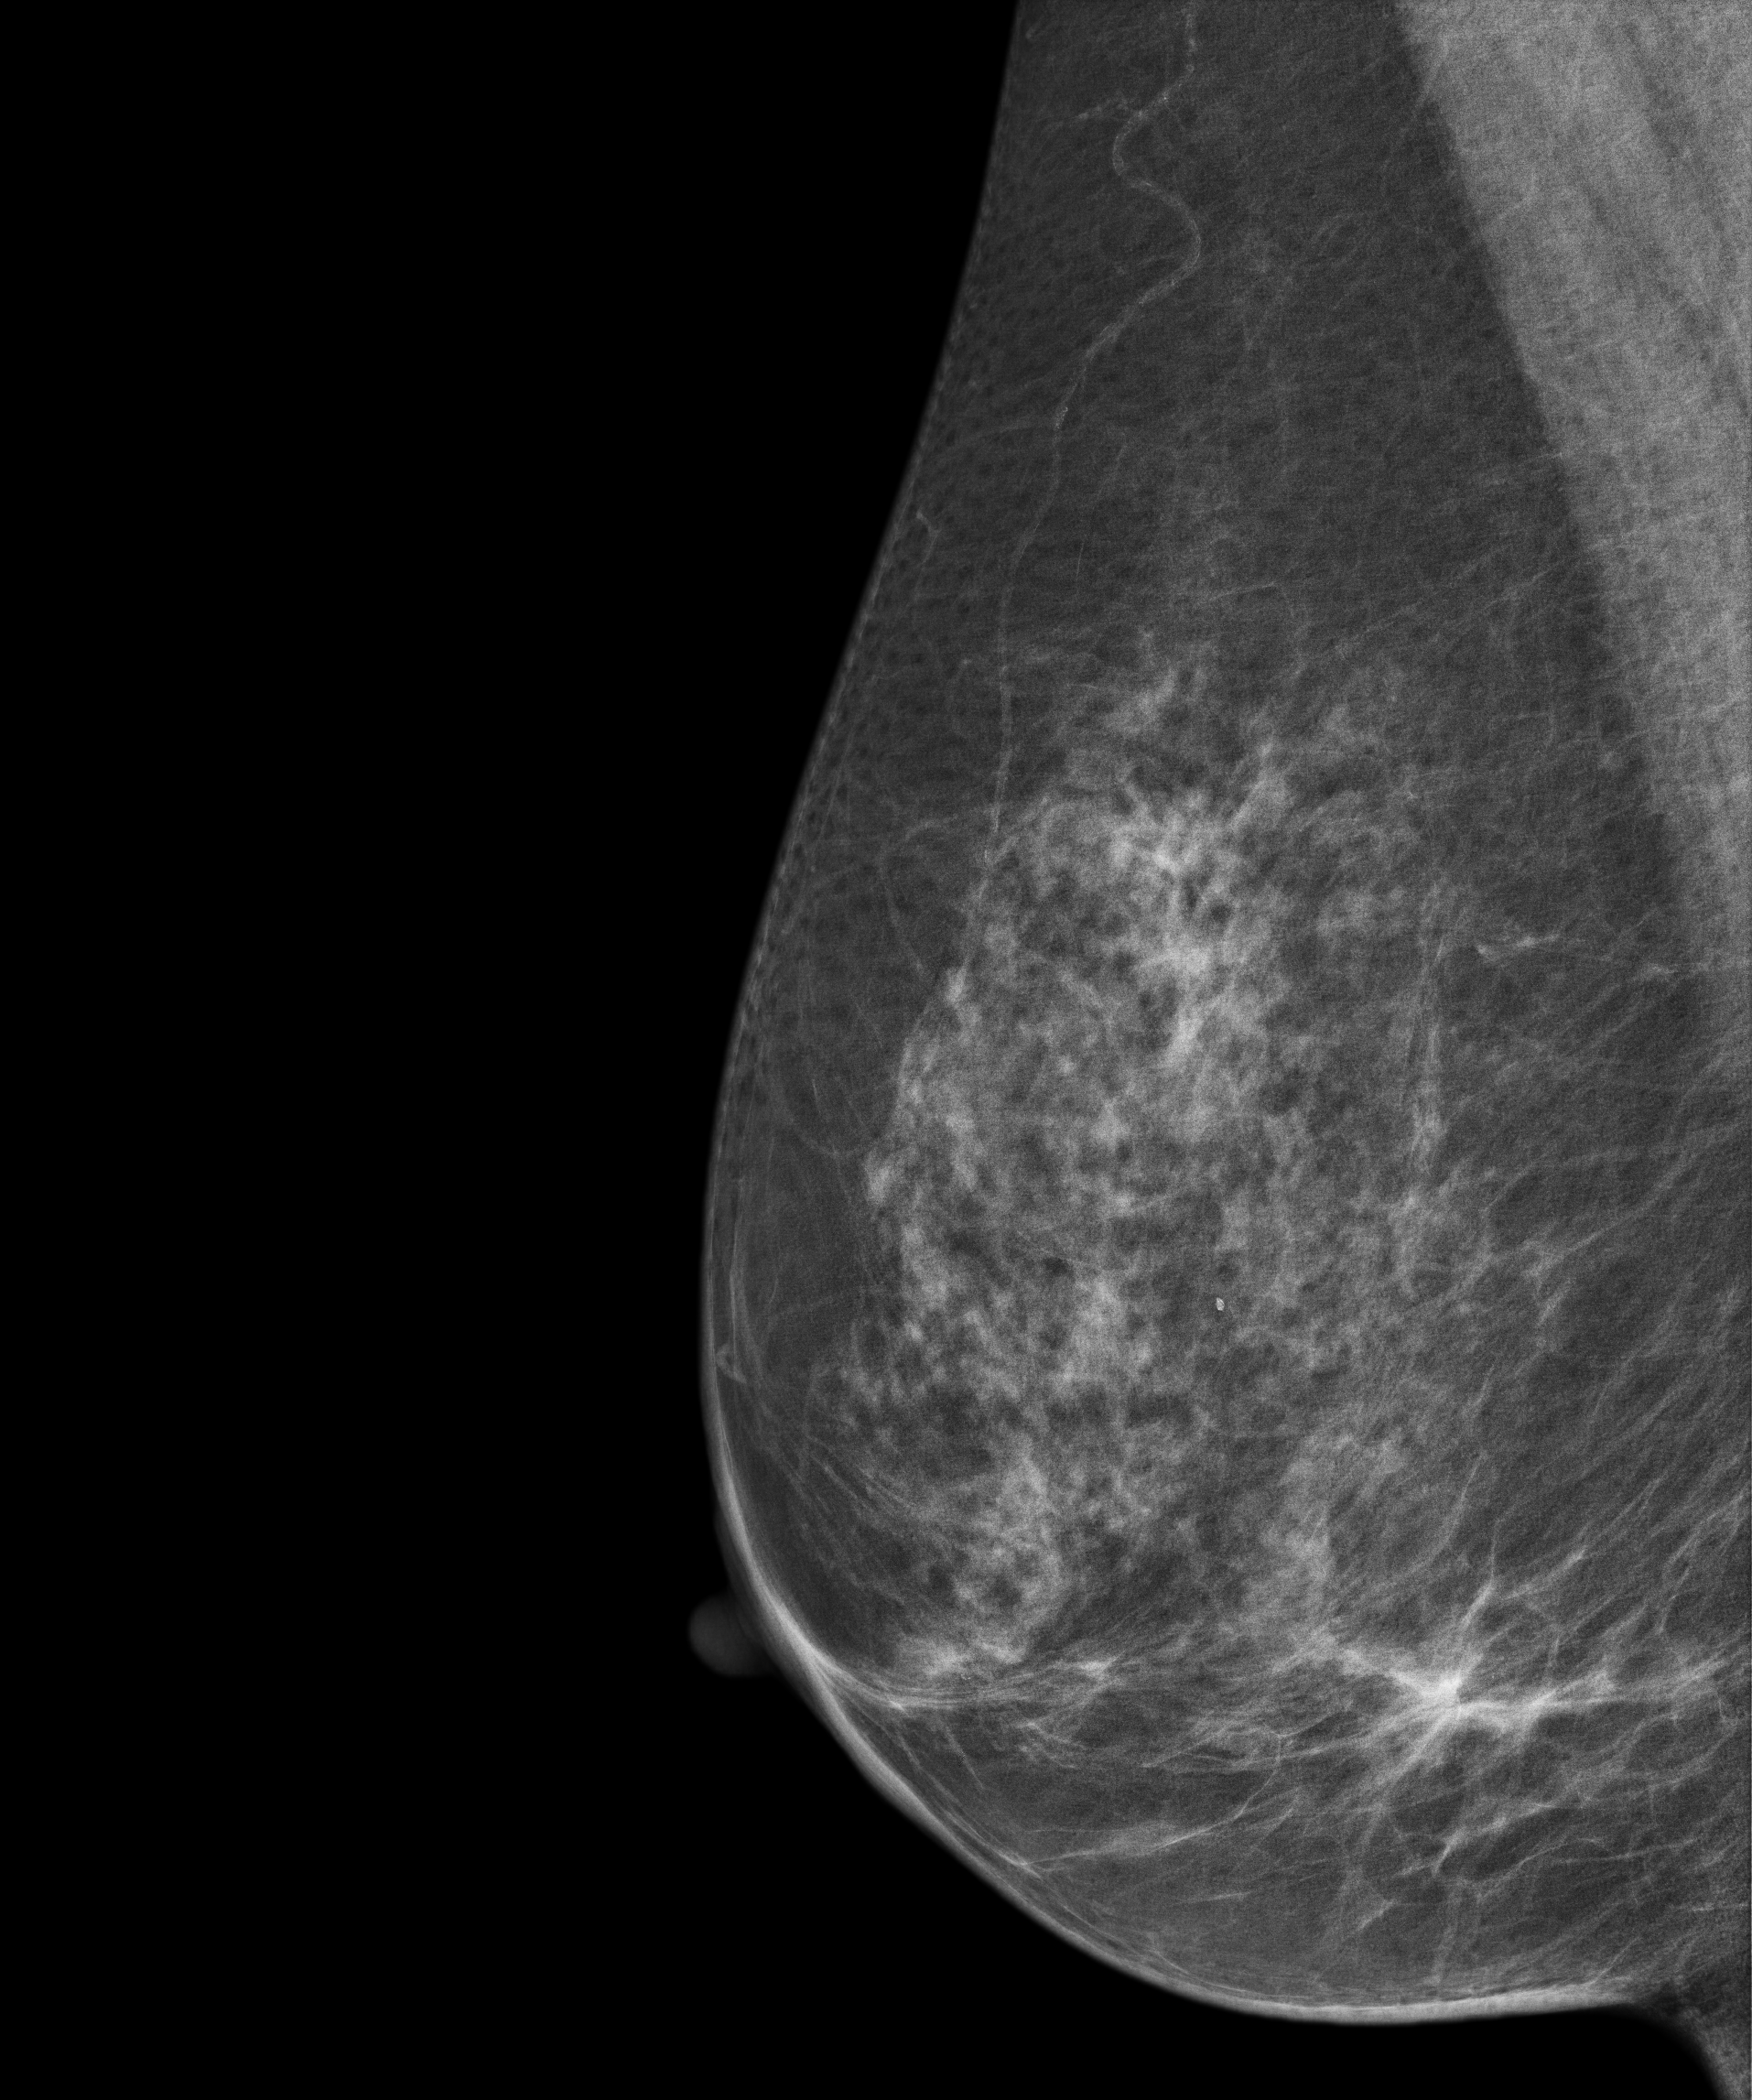
Right-breast mammogram, MLO. Patient age 54.
Contralateral breast — no documented abnormality on this side.